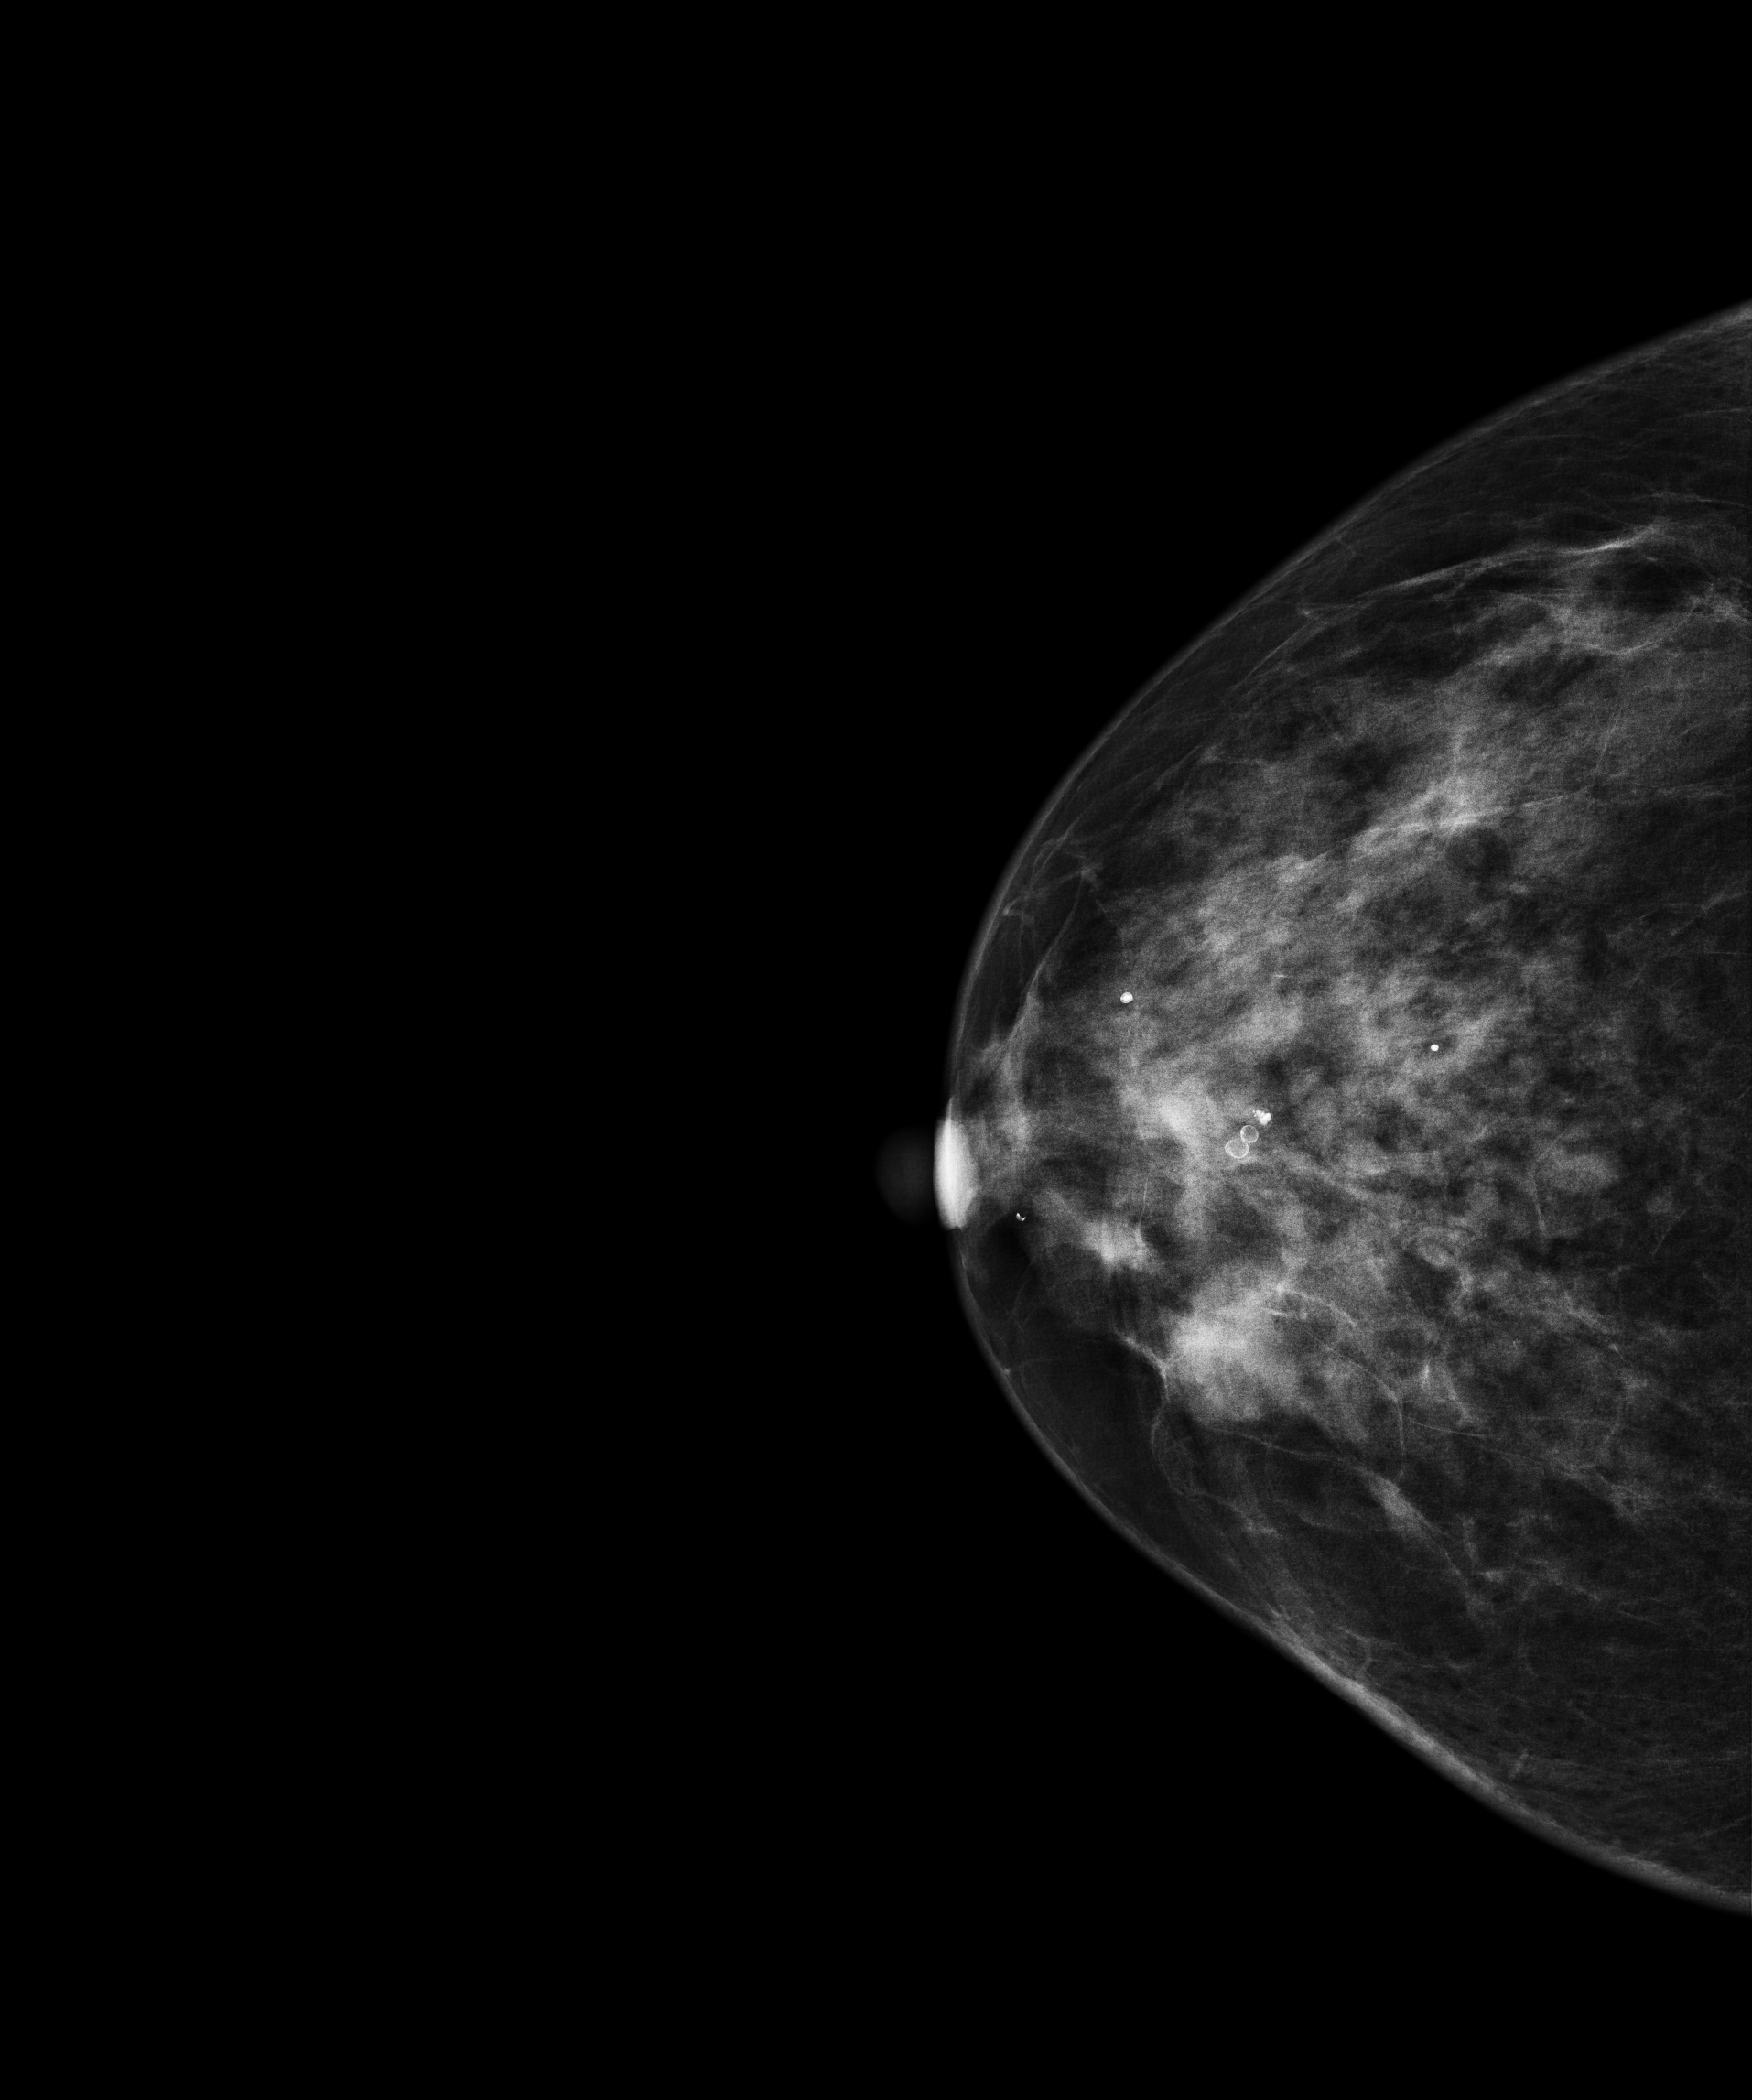
Mammogram — right CC. Patient age 48.
Contralateral breast — no documented abnormality on this side.